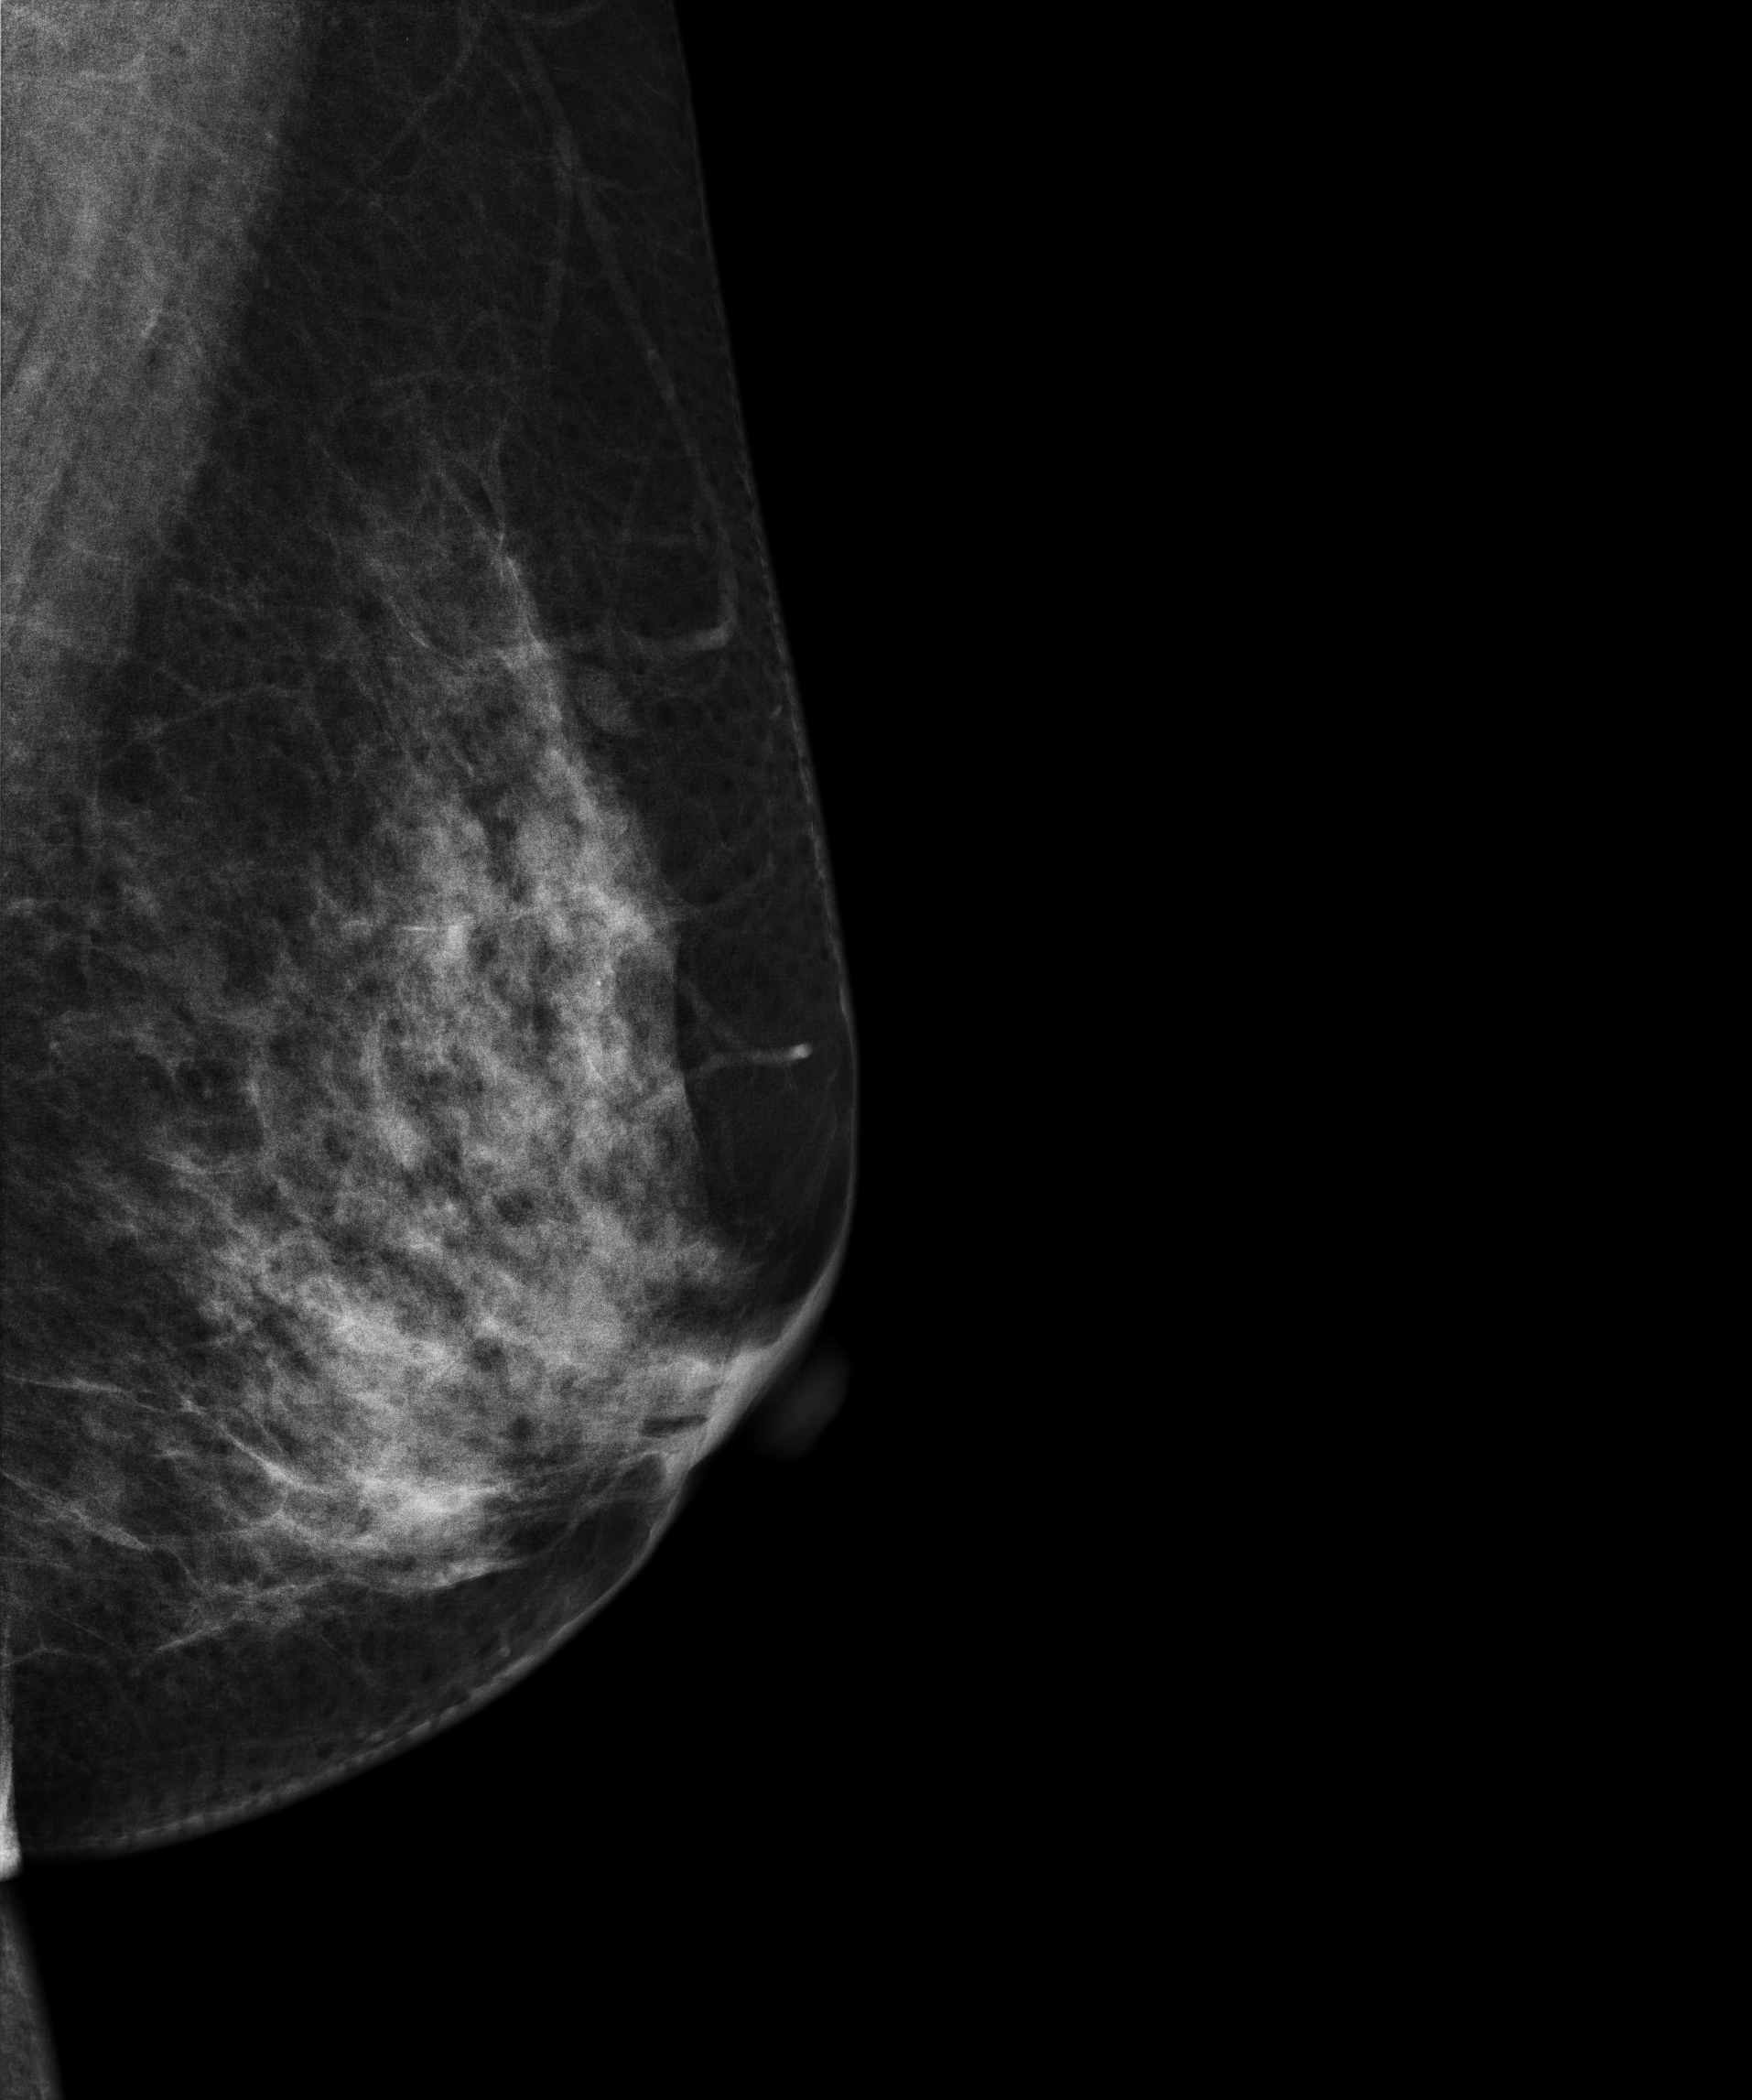
Mammogram — left MLO. 44-year-old patient.
Contralateral breast — no documented abnormality on this side.